Mammogram, right breast, MLO view. Patient age 50.
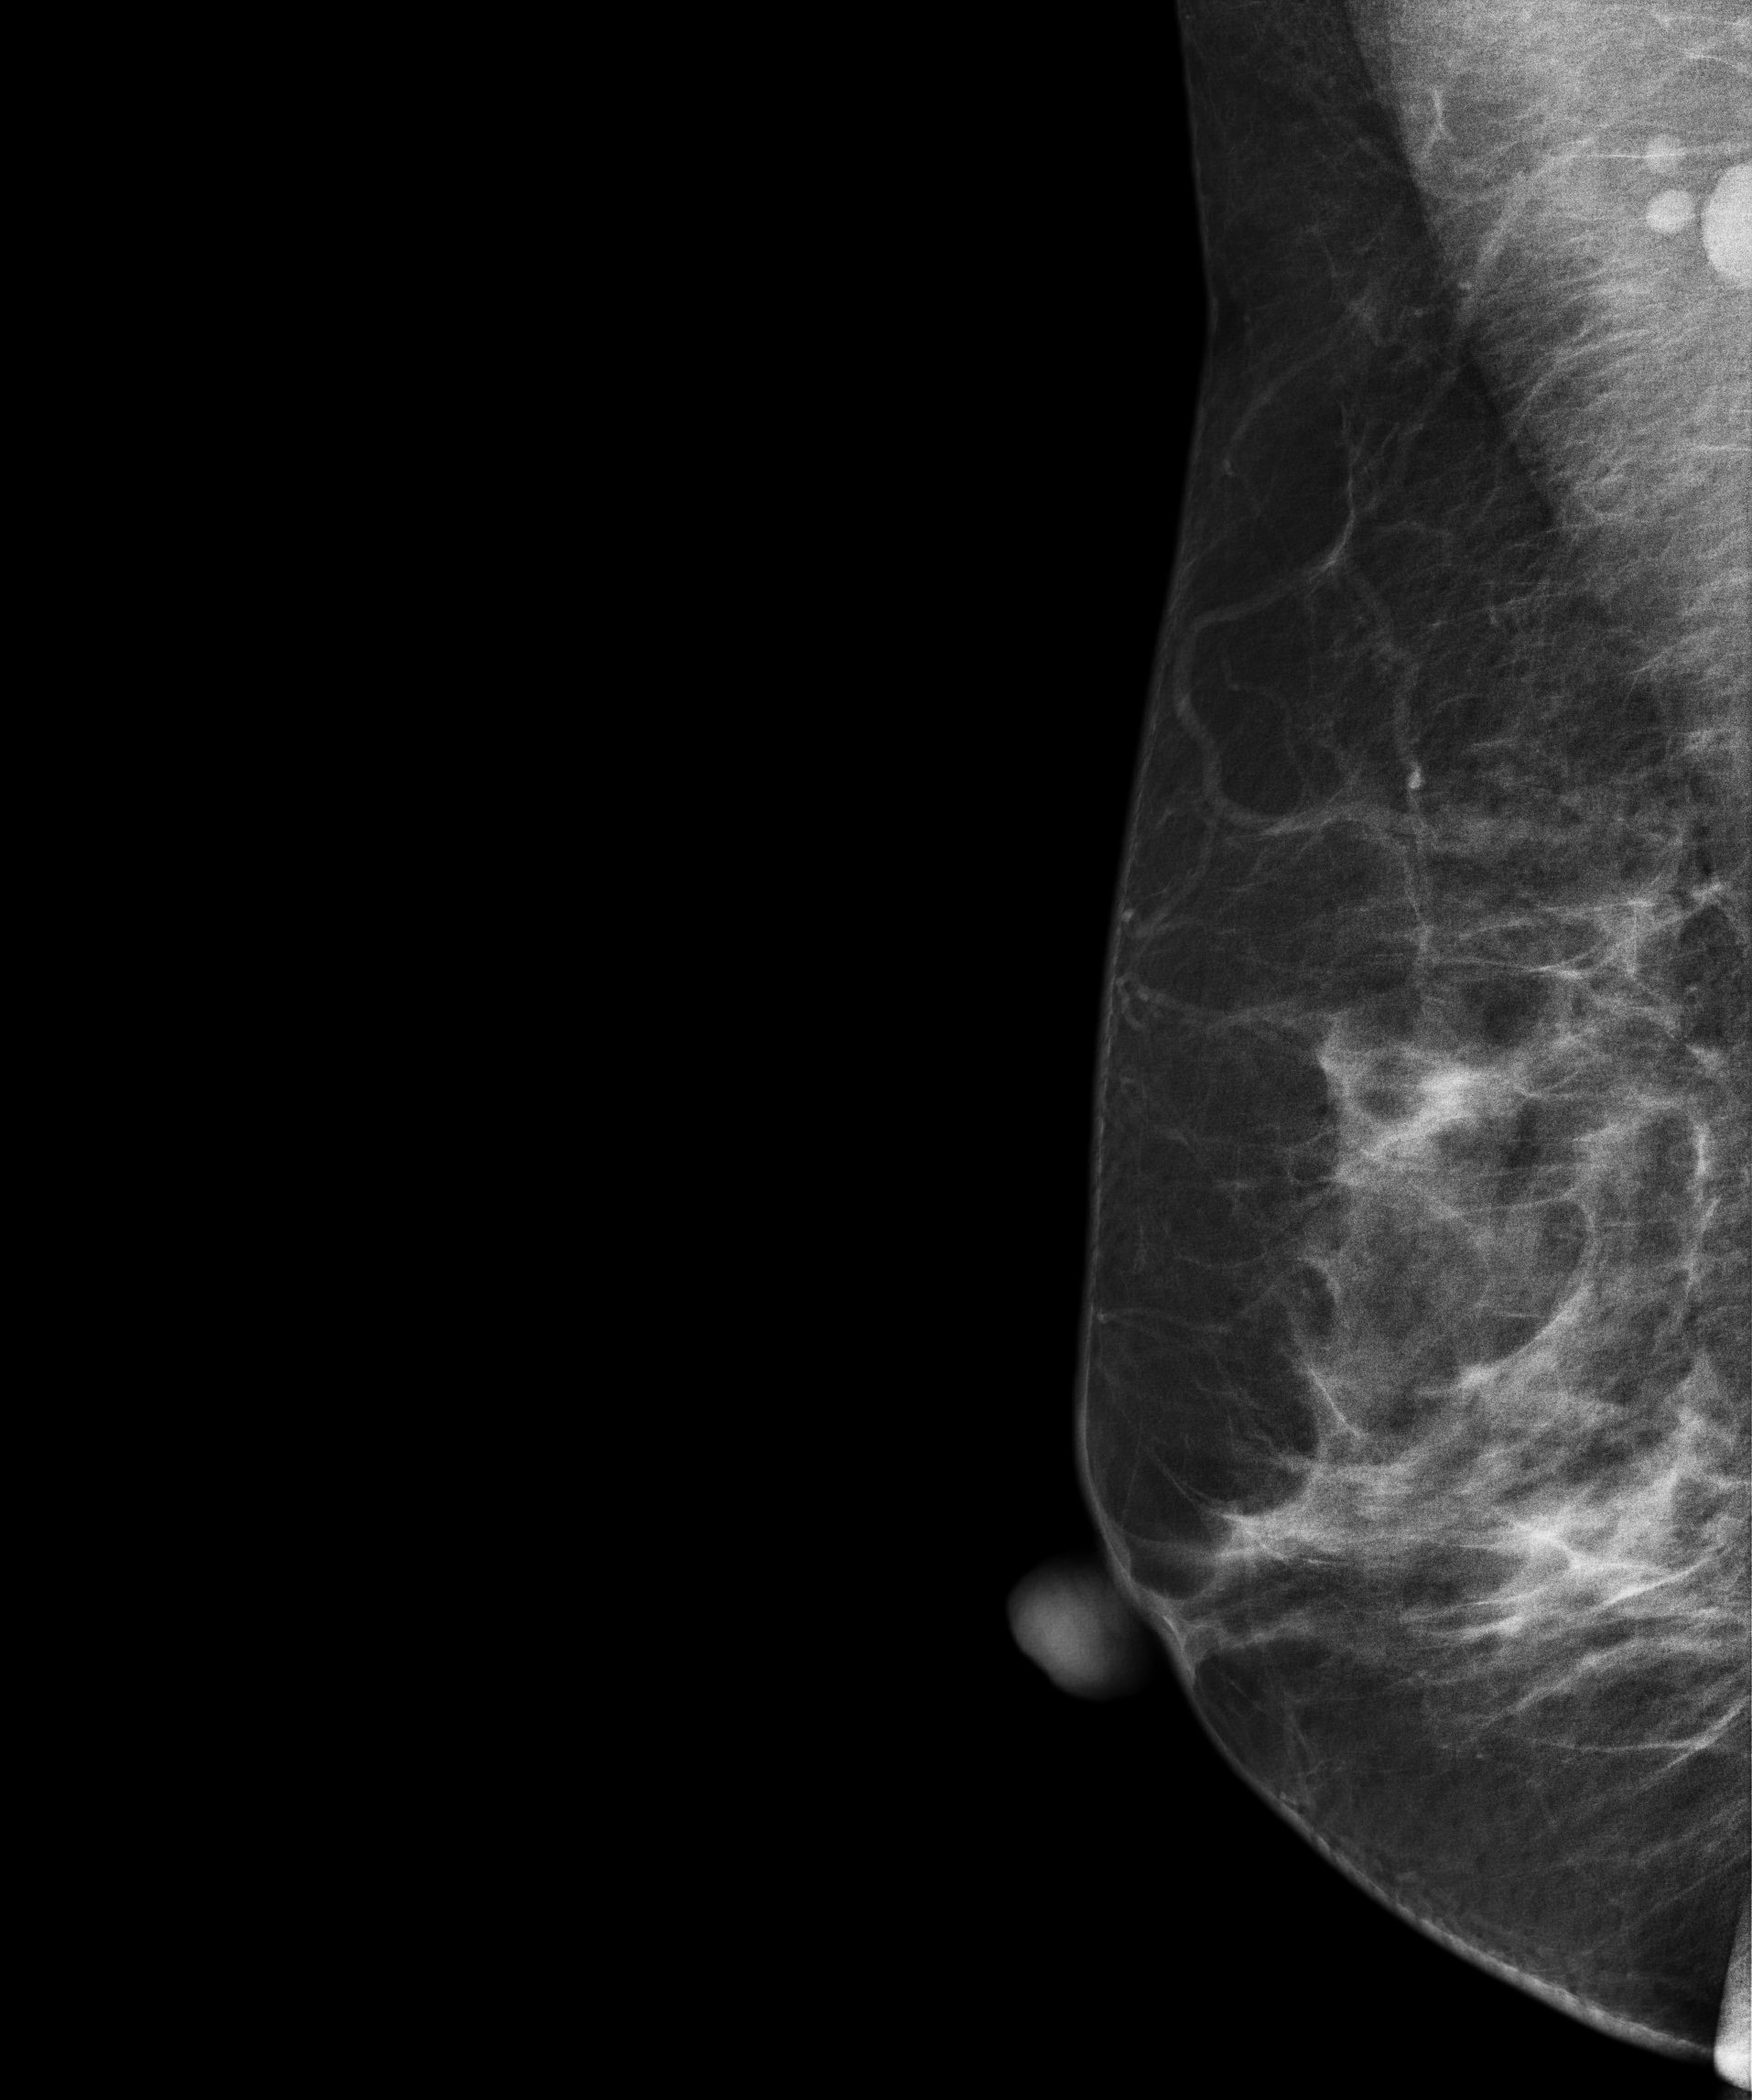
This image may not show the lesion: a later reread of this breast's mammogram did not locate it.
This breast has a mass and calcifications, pathology-confirmed benign.